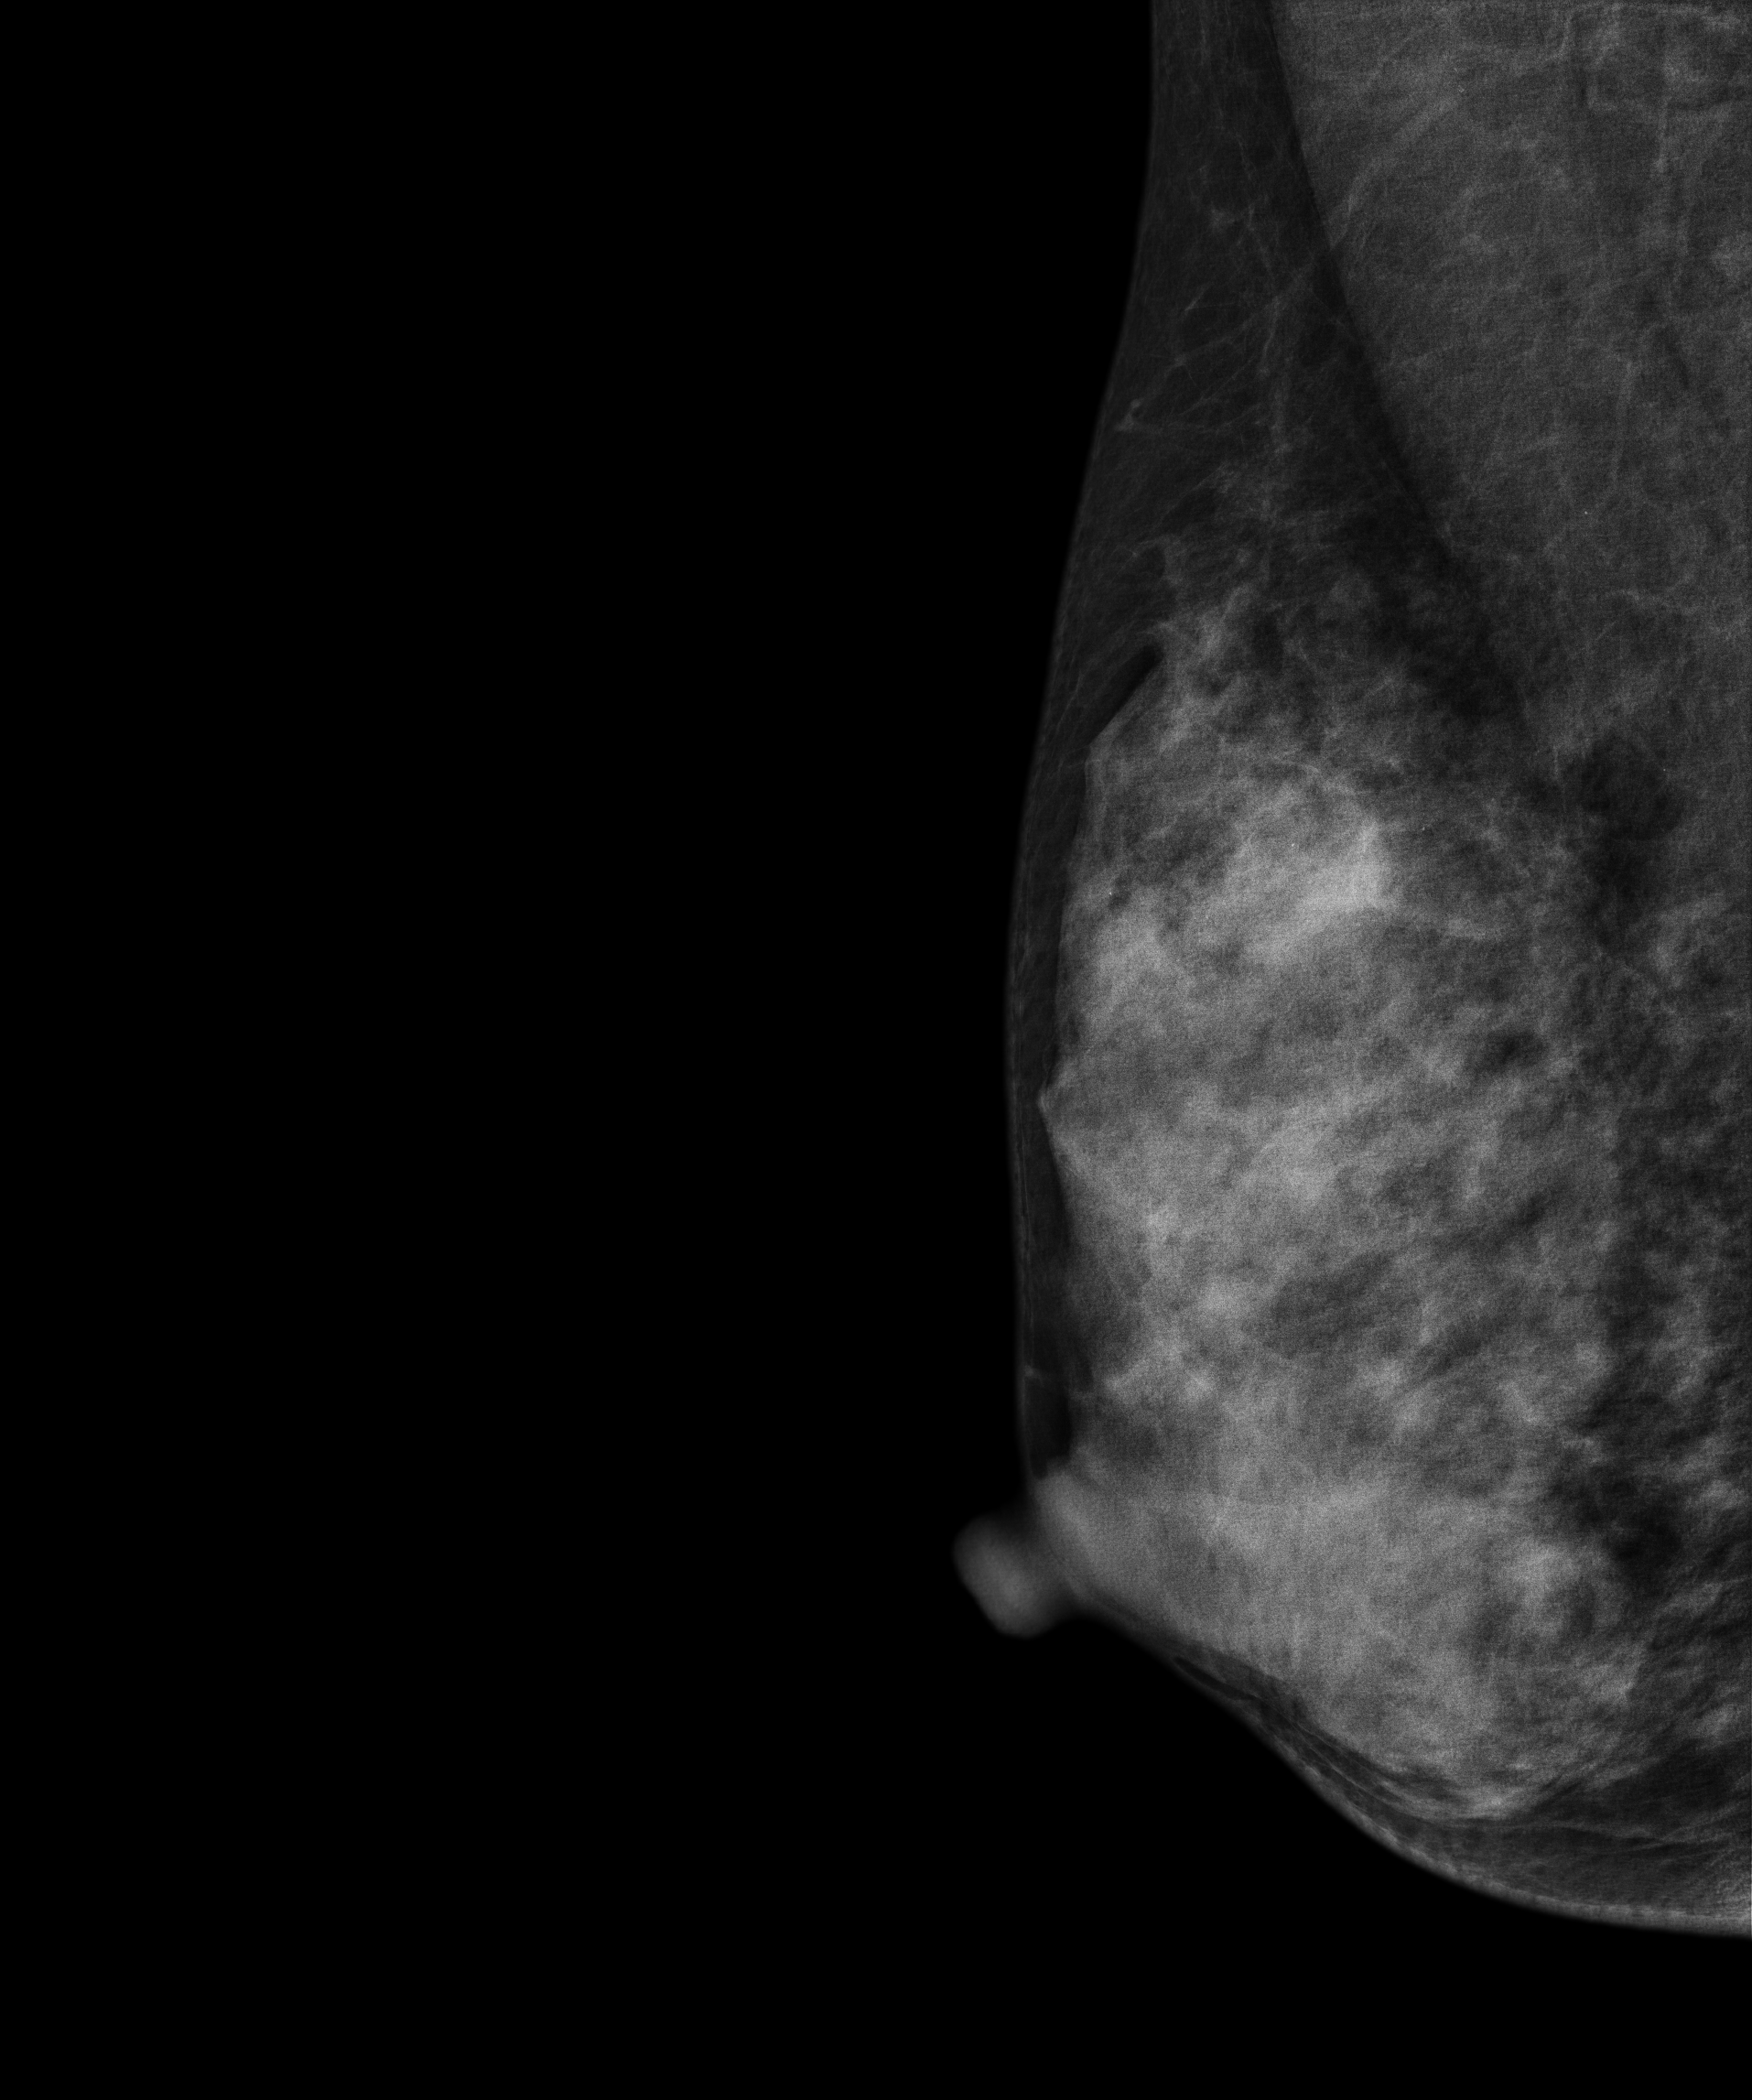
Mammogram — right CC. 45-year-old patient.
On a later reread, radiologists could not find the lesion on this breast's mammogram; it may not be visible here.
This breast has a mass, pathology-confirmed benign.